Mammogram, left breast, MLO view. 50 y/o patient.
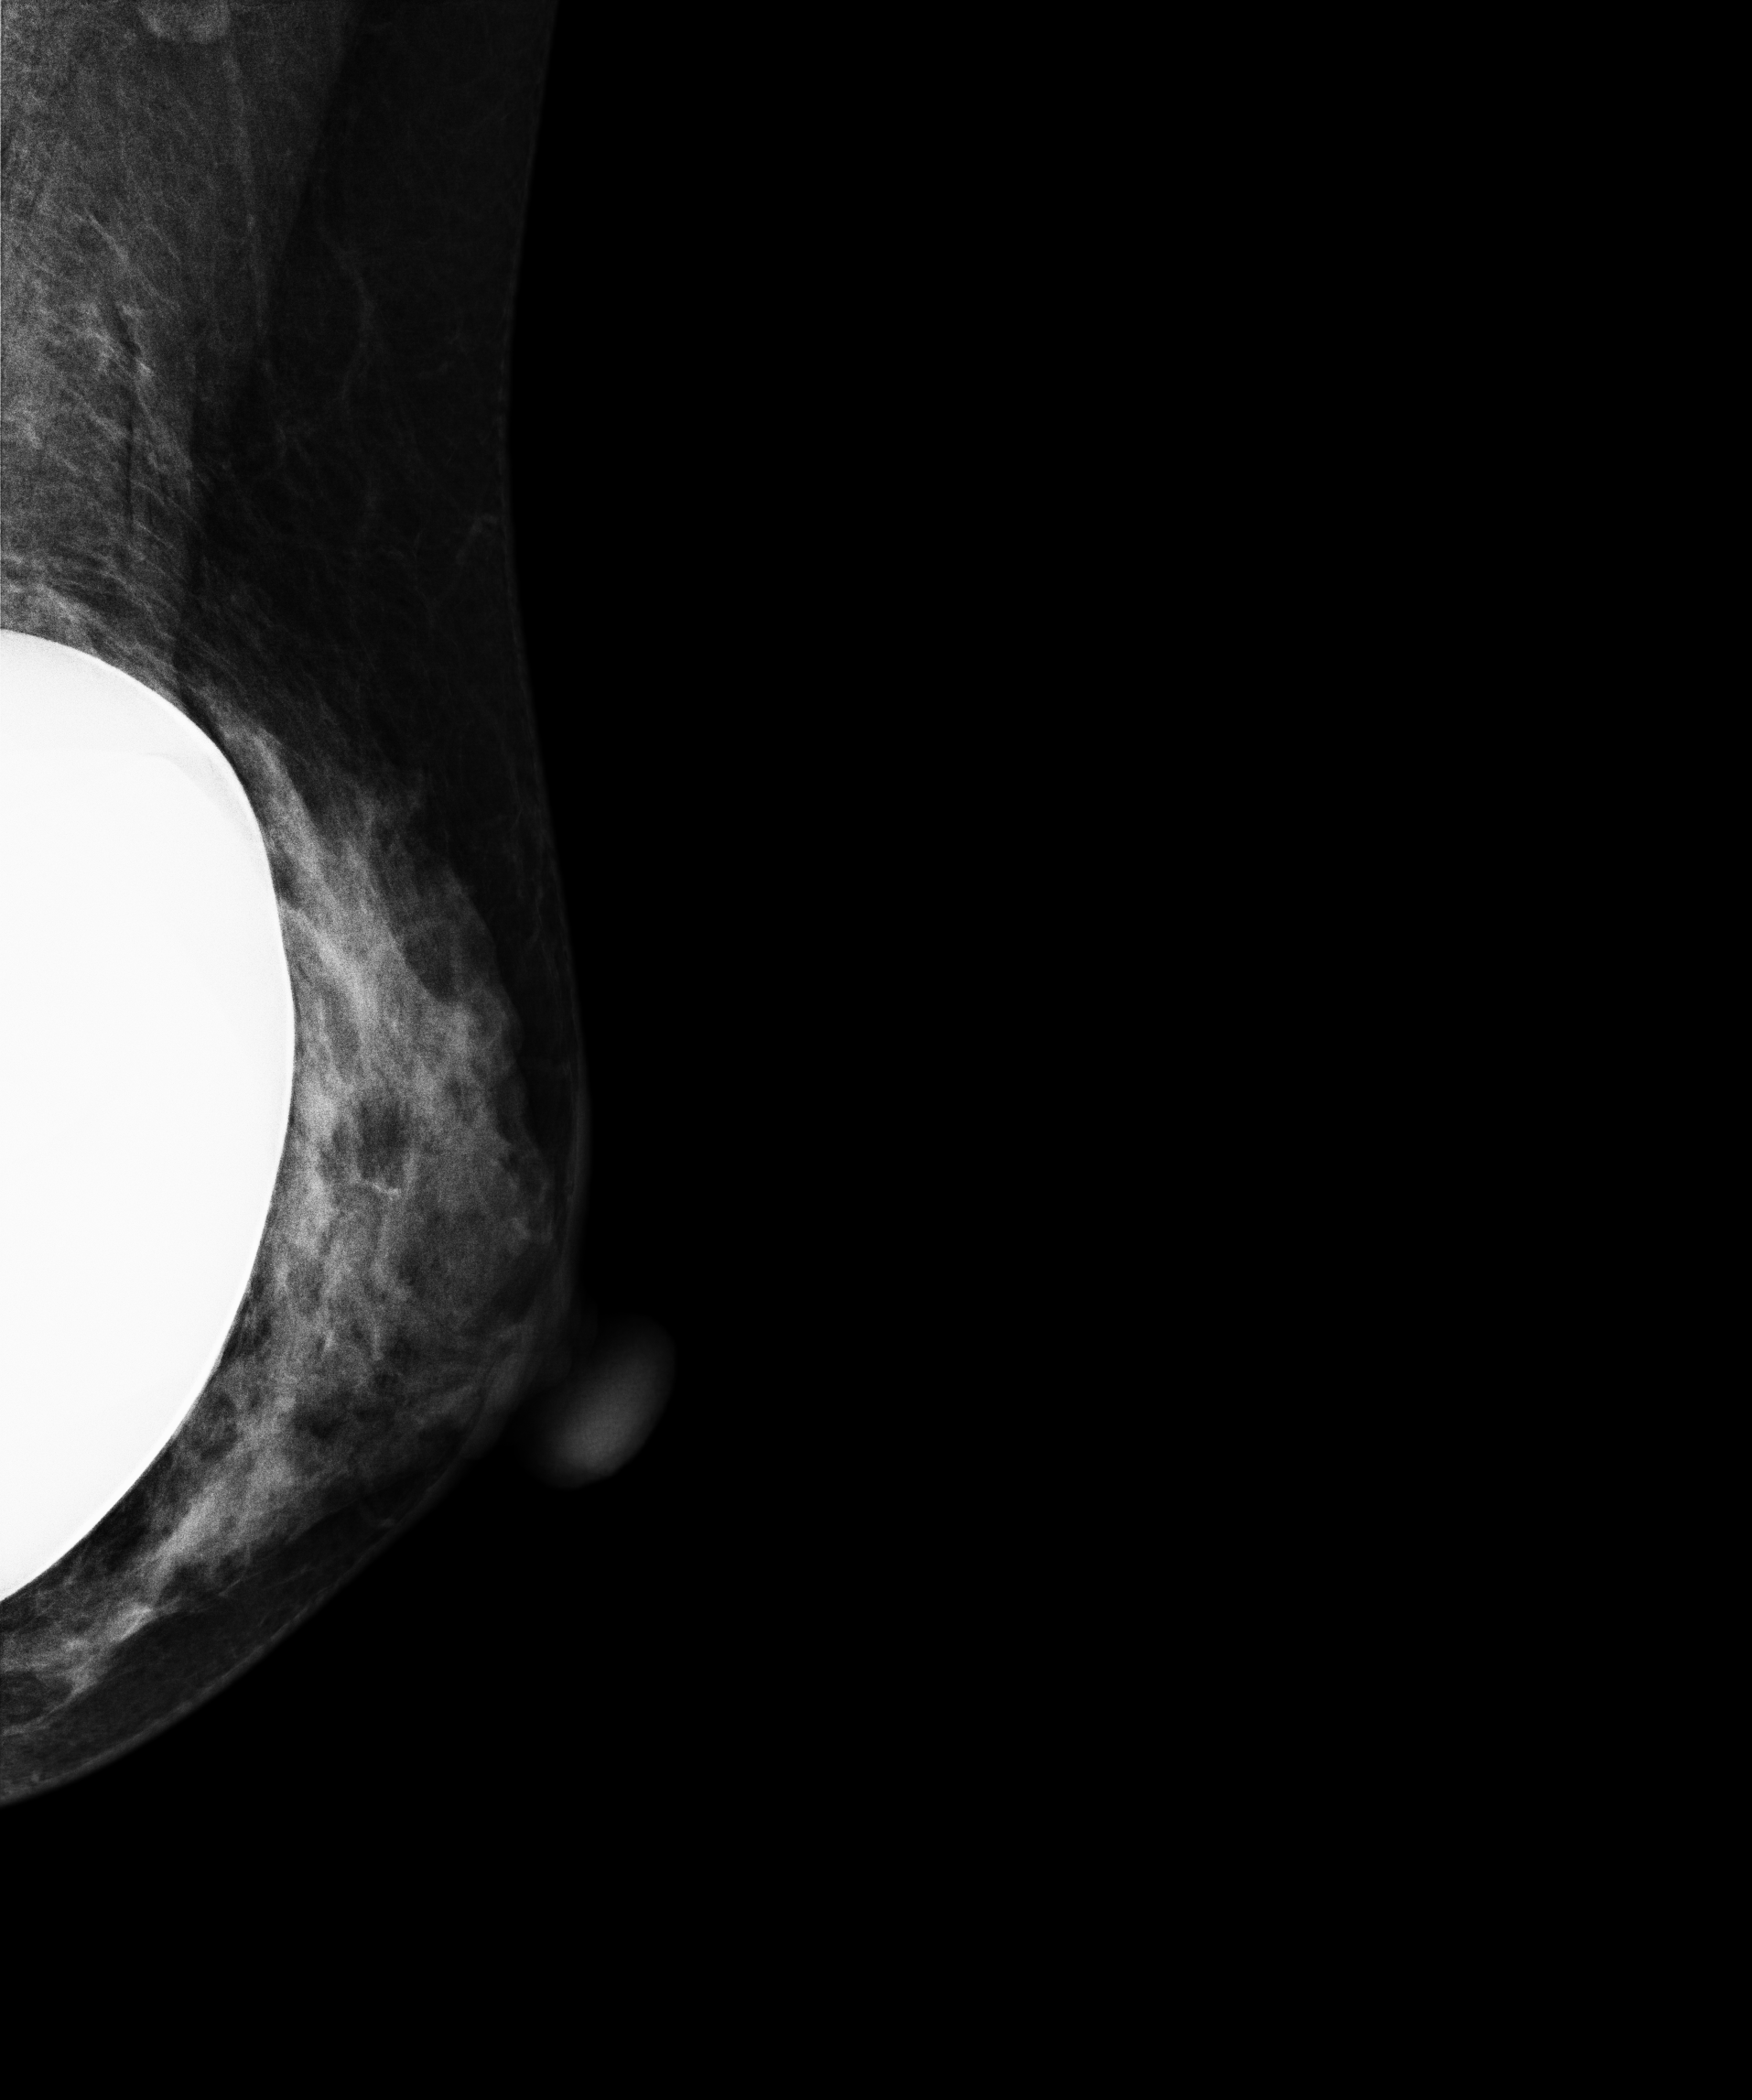
Contralateral breast — no documented abnormality on this side.